Left-breast mammogram, MLO. 38-year-old patient.
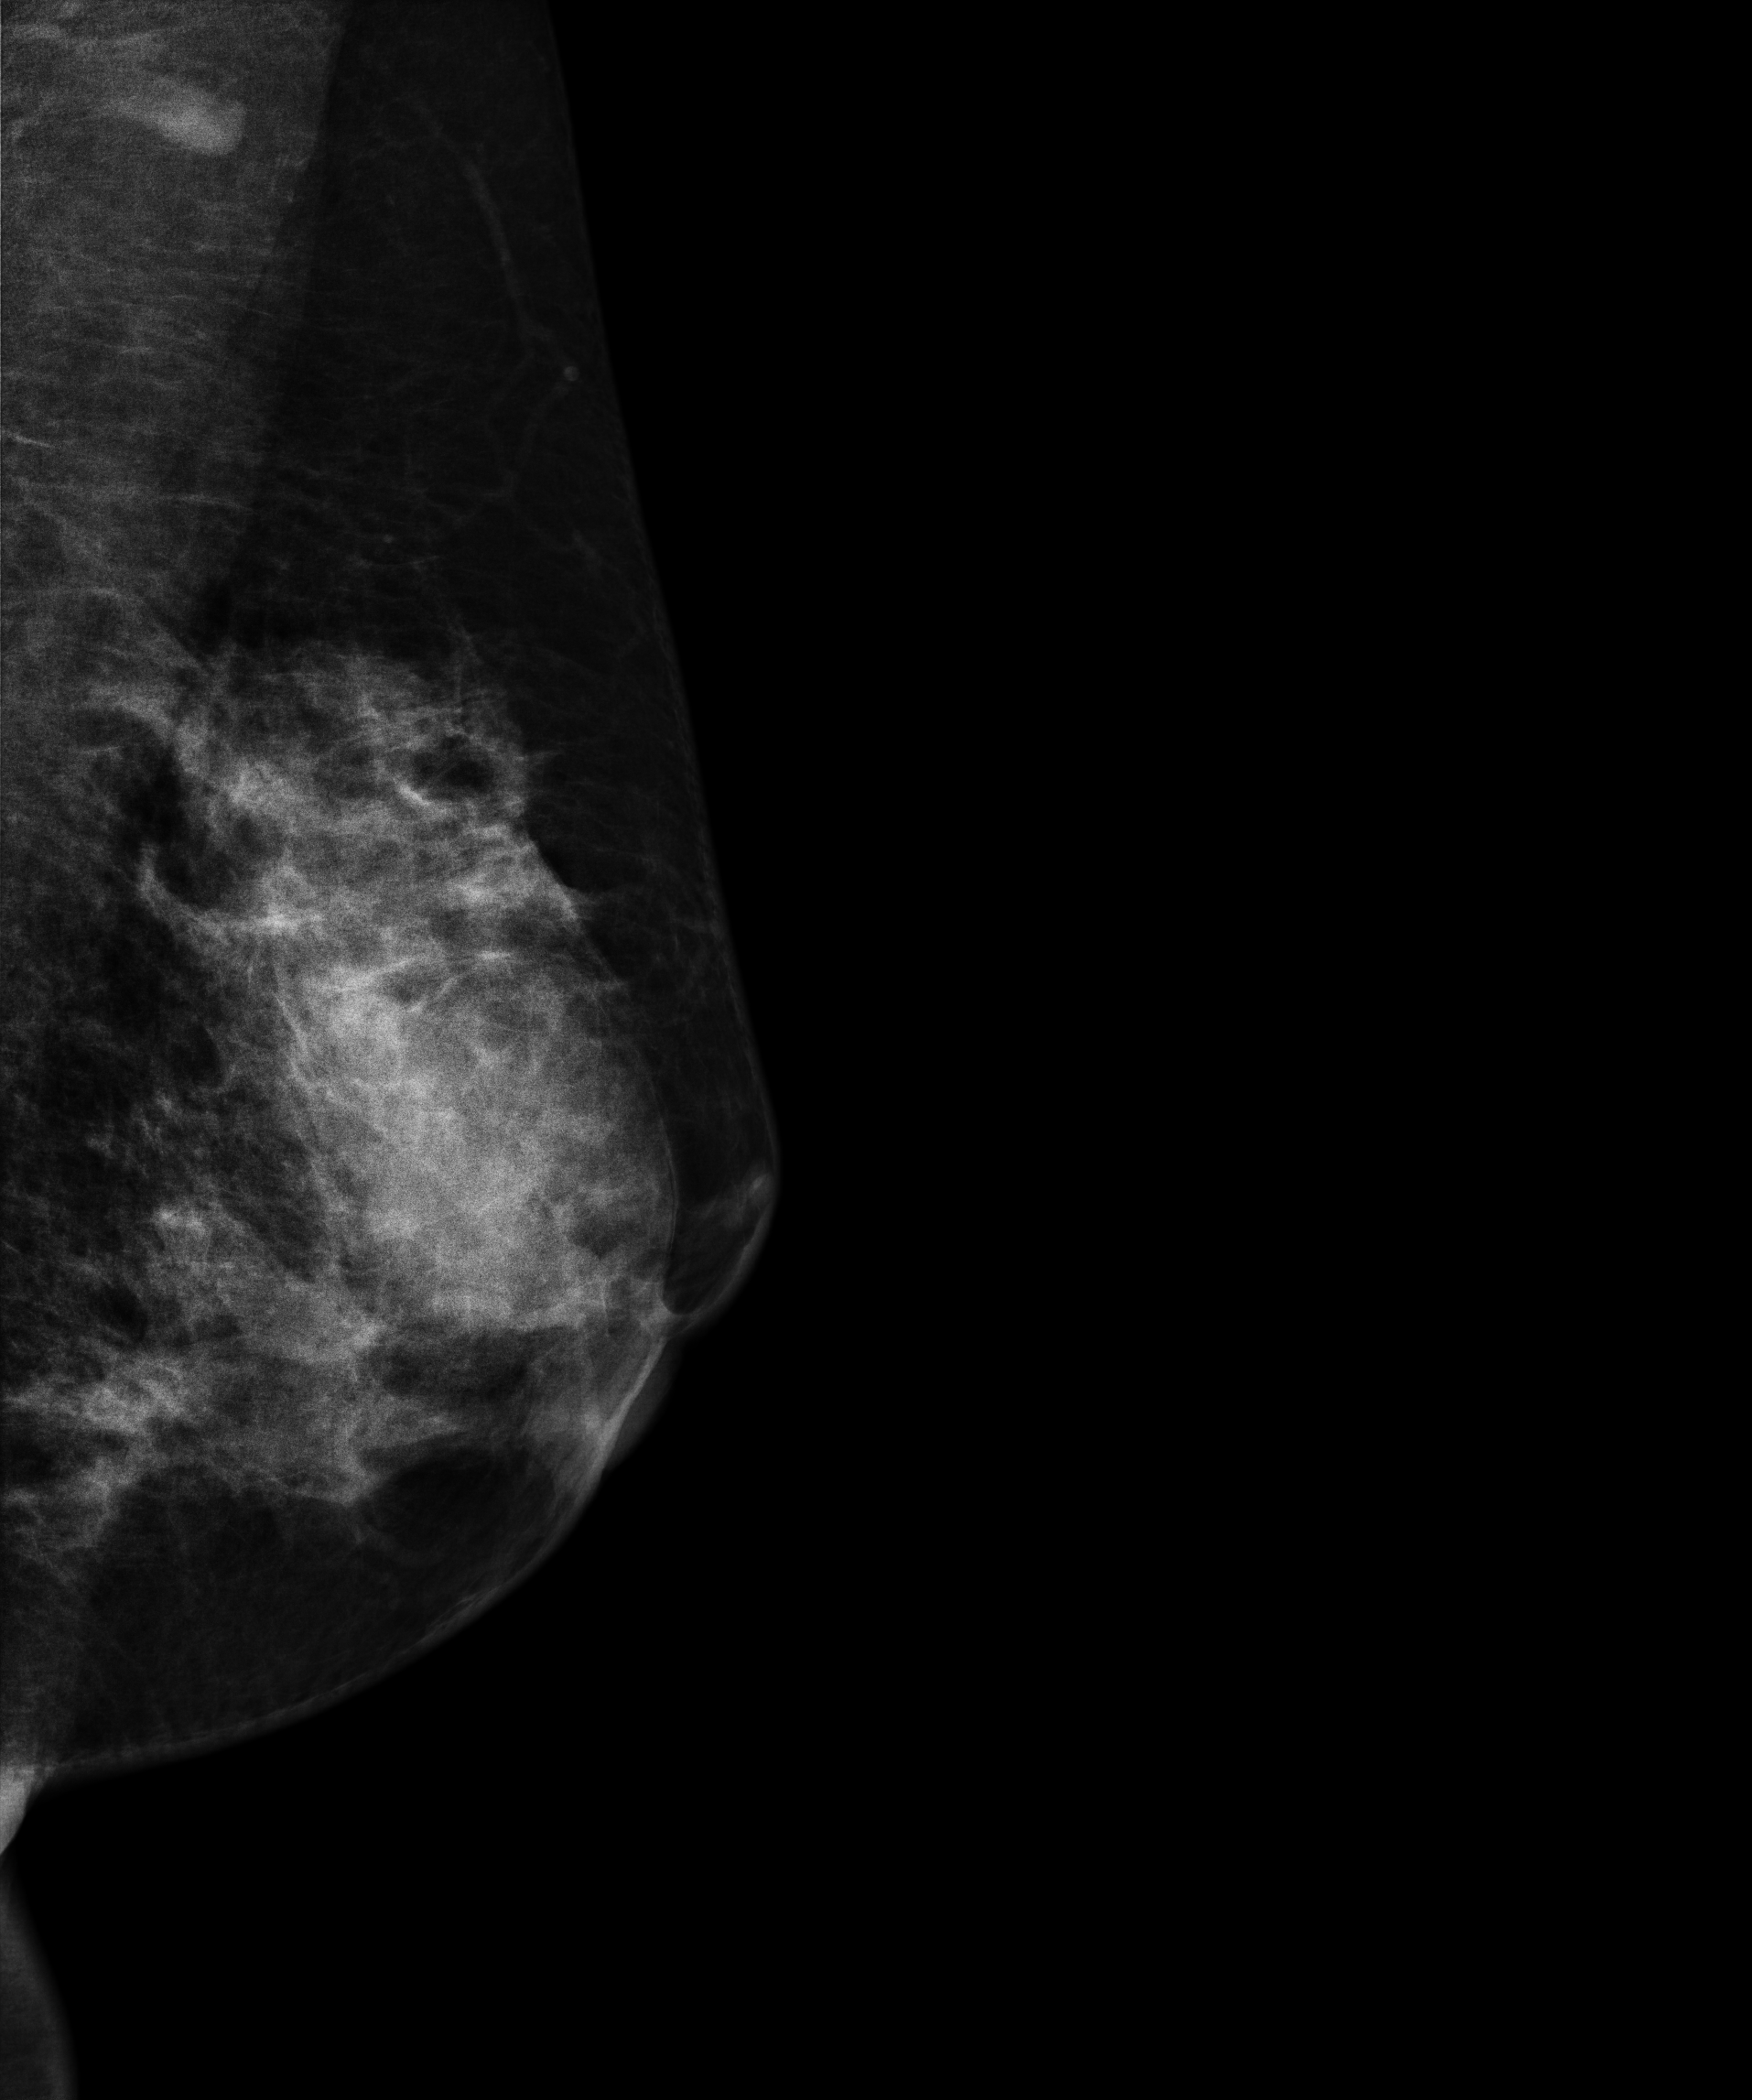
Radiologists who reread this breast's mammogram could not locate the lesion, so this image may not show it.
This breast has a mass, histologically confirmed benign.